Mammogram, right breast, medio-lateral oblique view. 57-year-old patient.
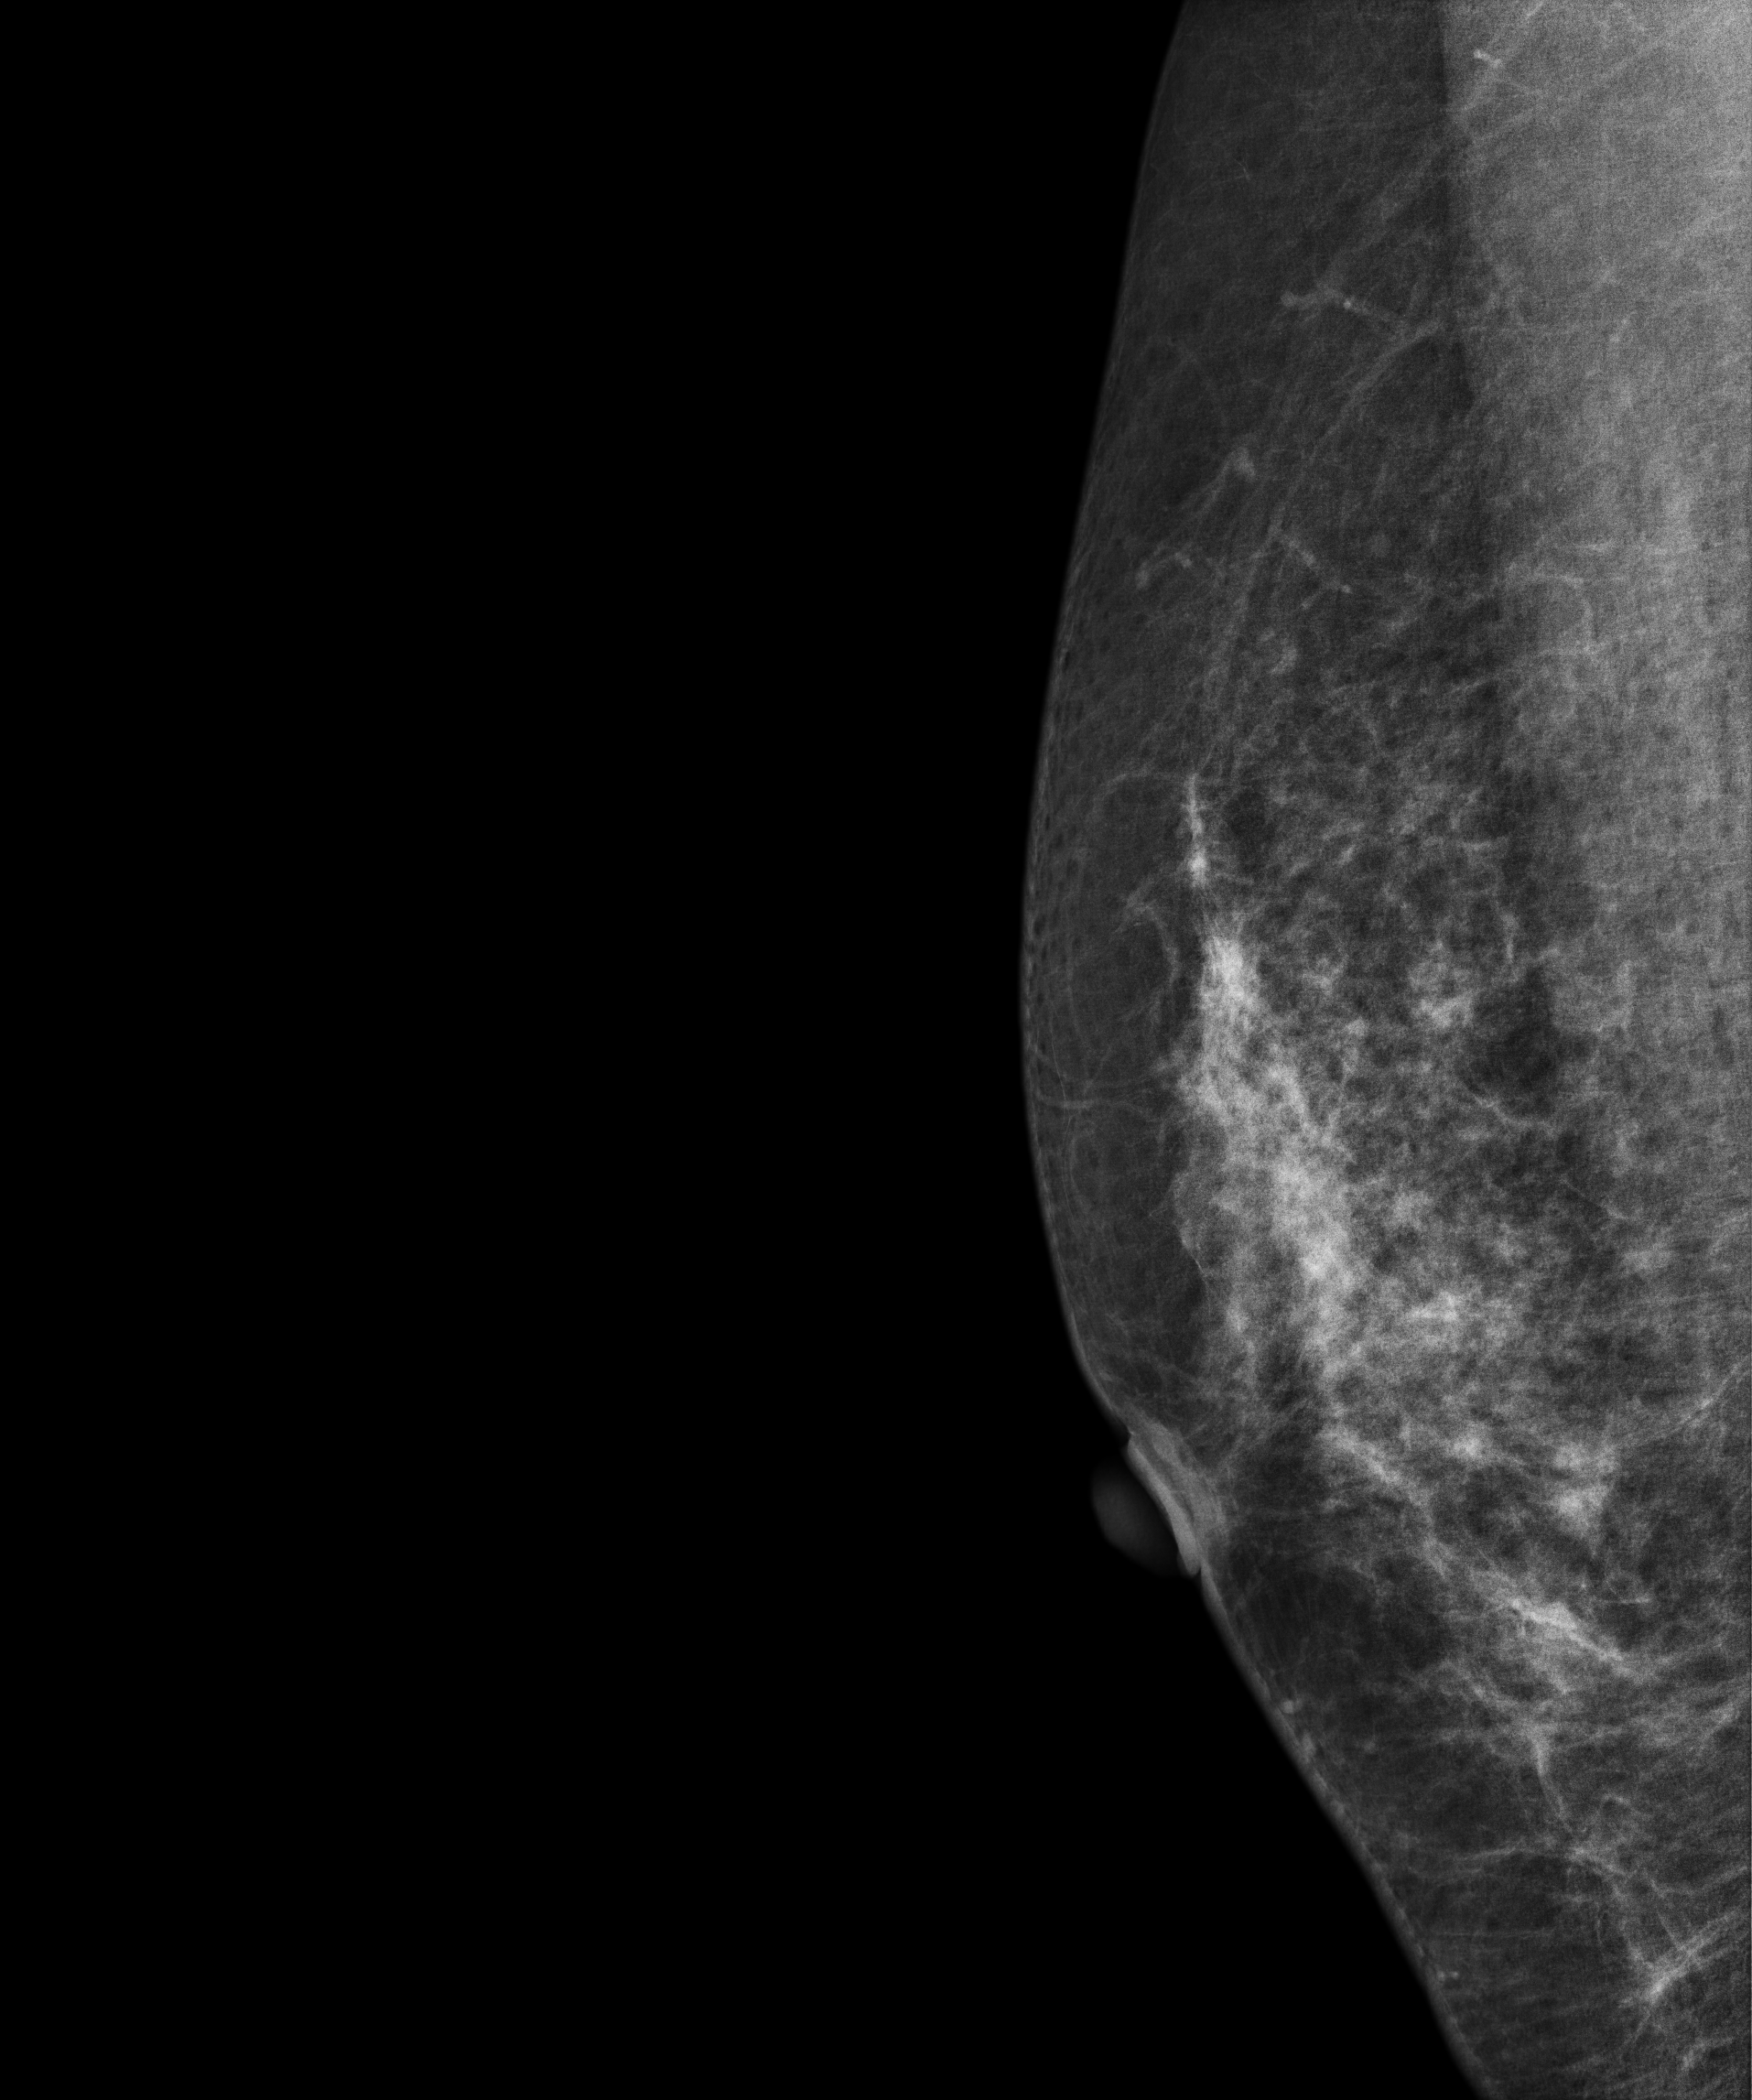
Contralateral breast — no documented abnormality on this side.